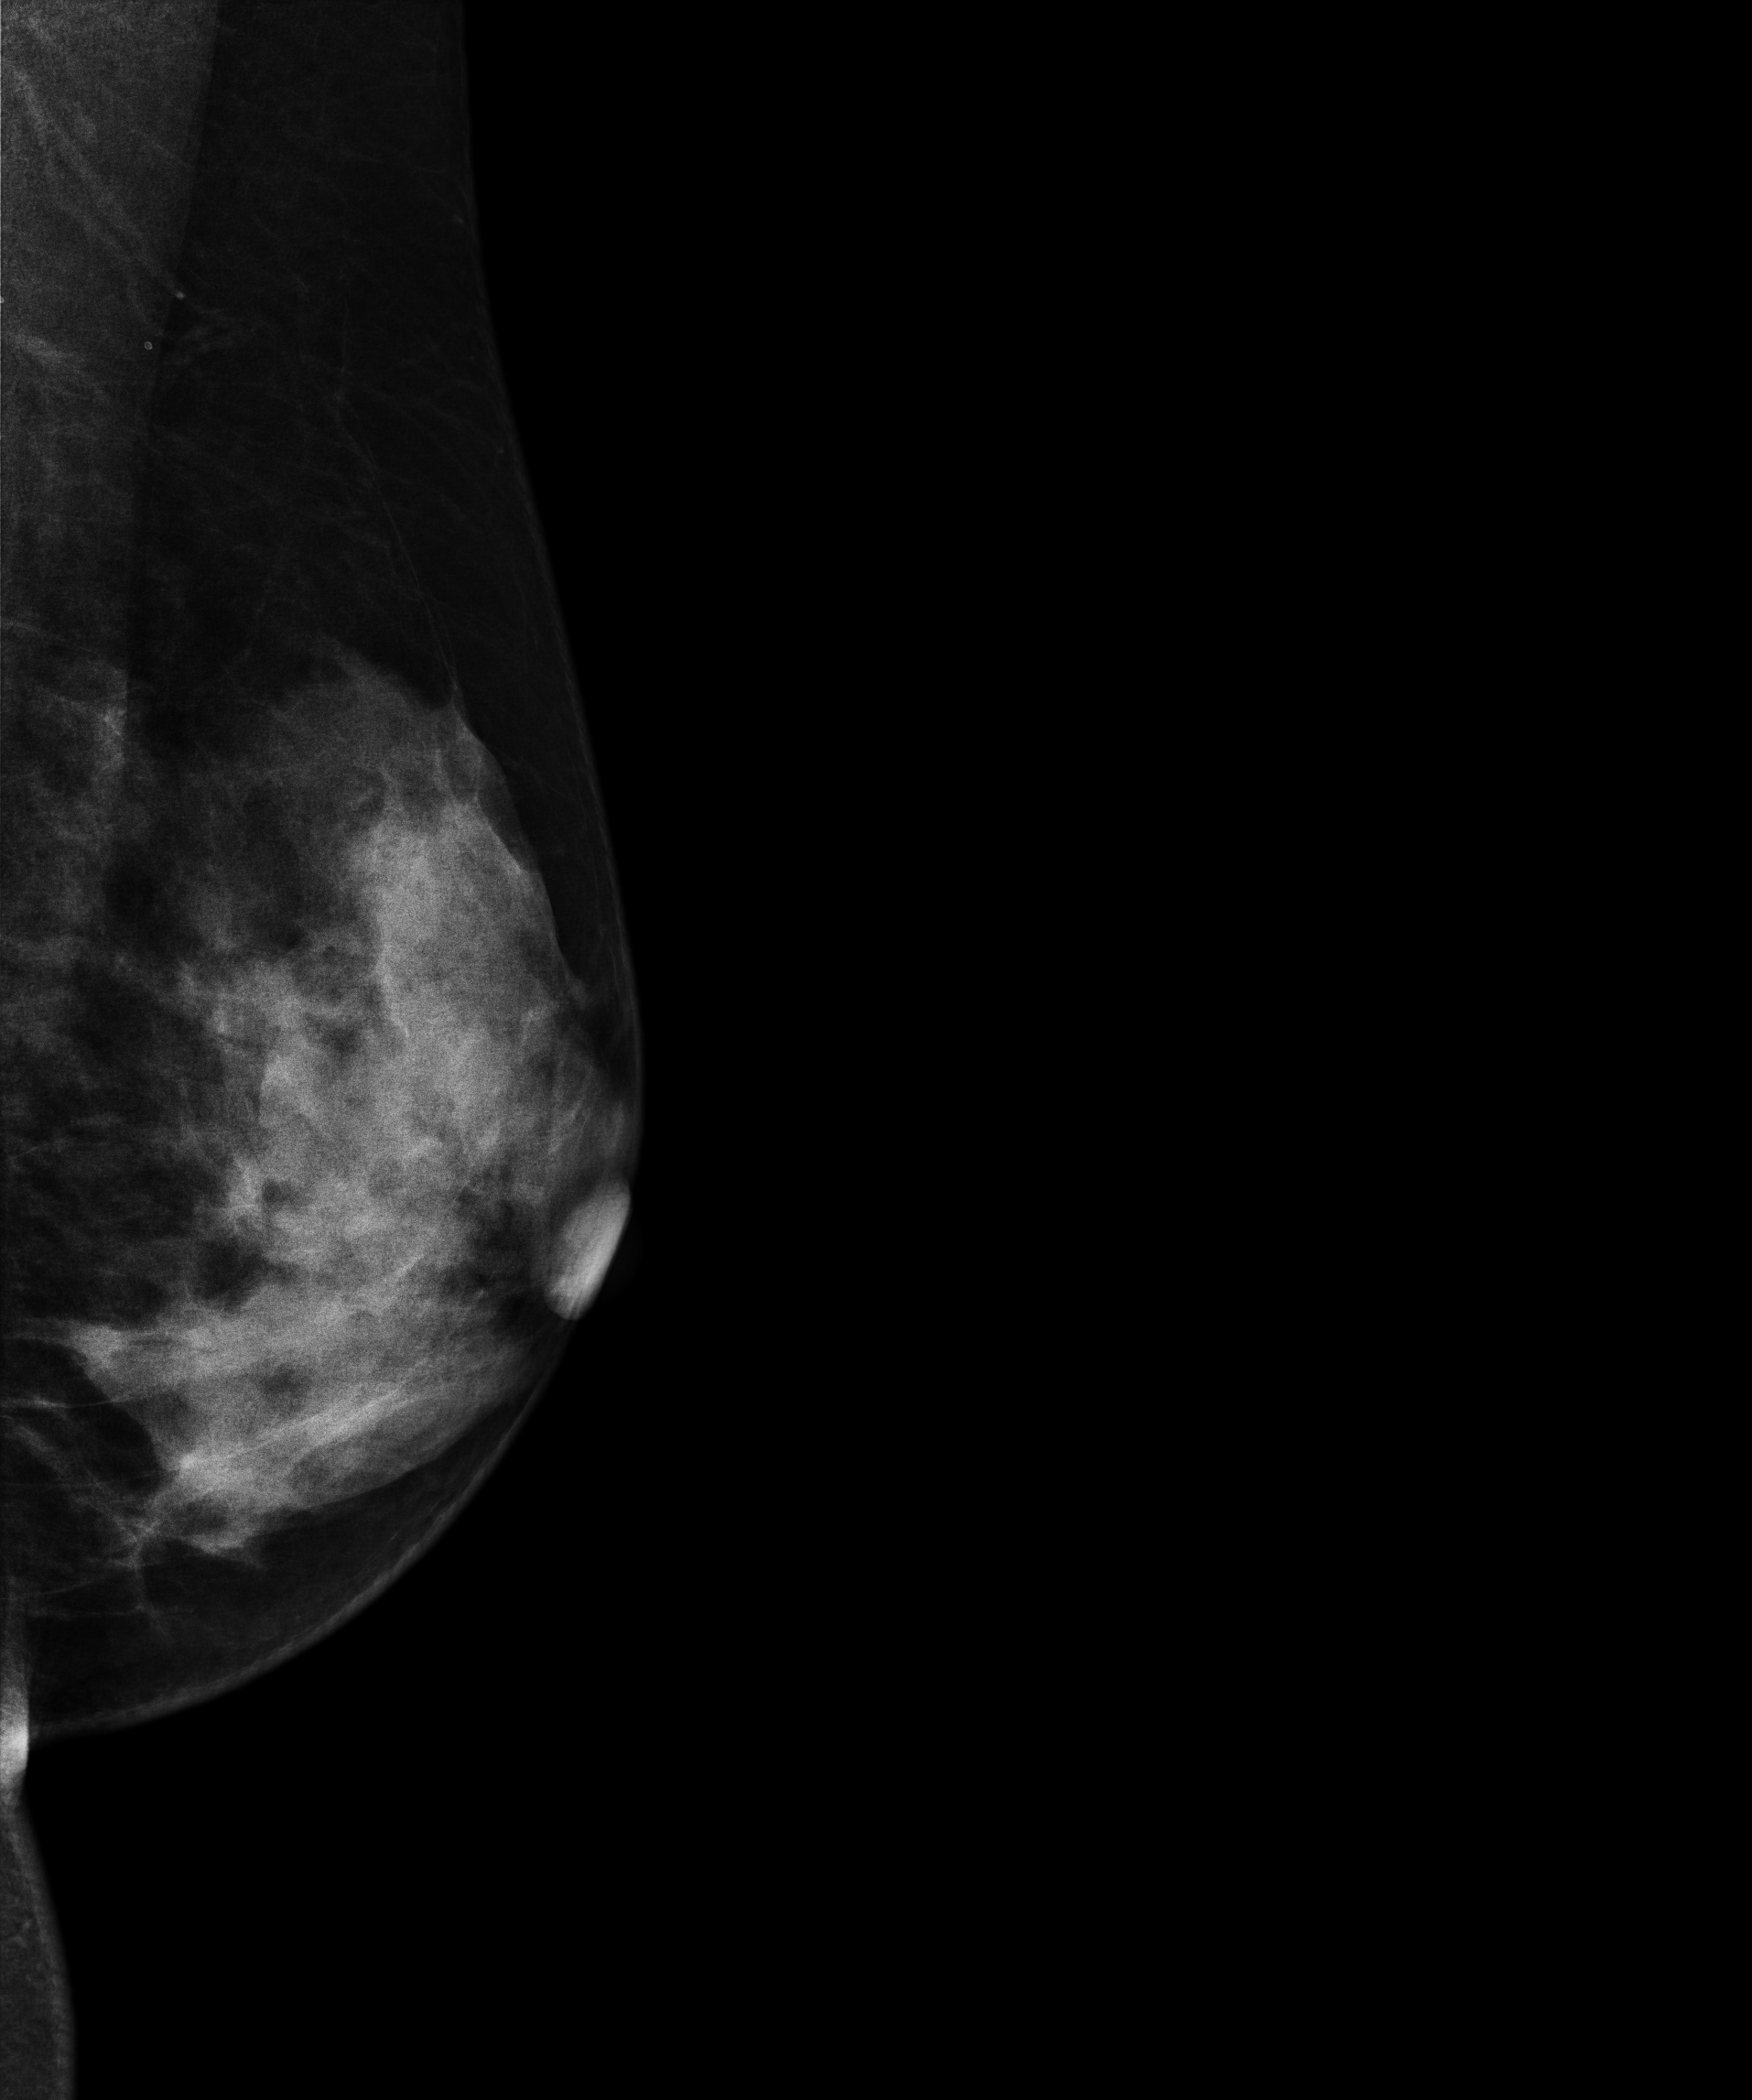
Left-breast mammogram, MLO. 47-year-old patient.
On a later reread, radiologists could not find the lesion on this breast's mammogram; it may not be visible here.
This breast has a mass, pathology-confirmed benign.